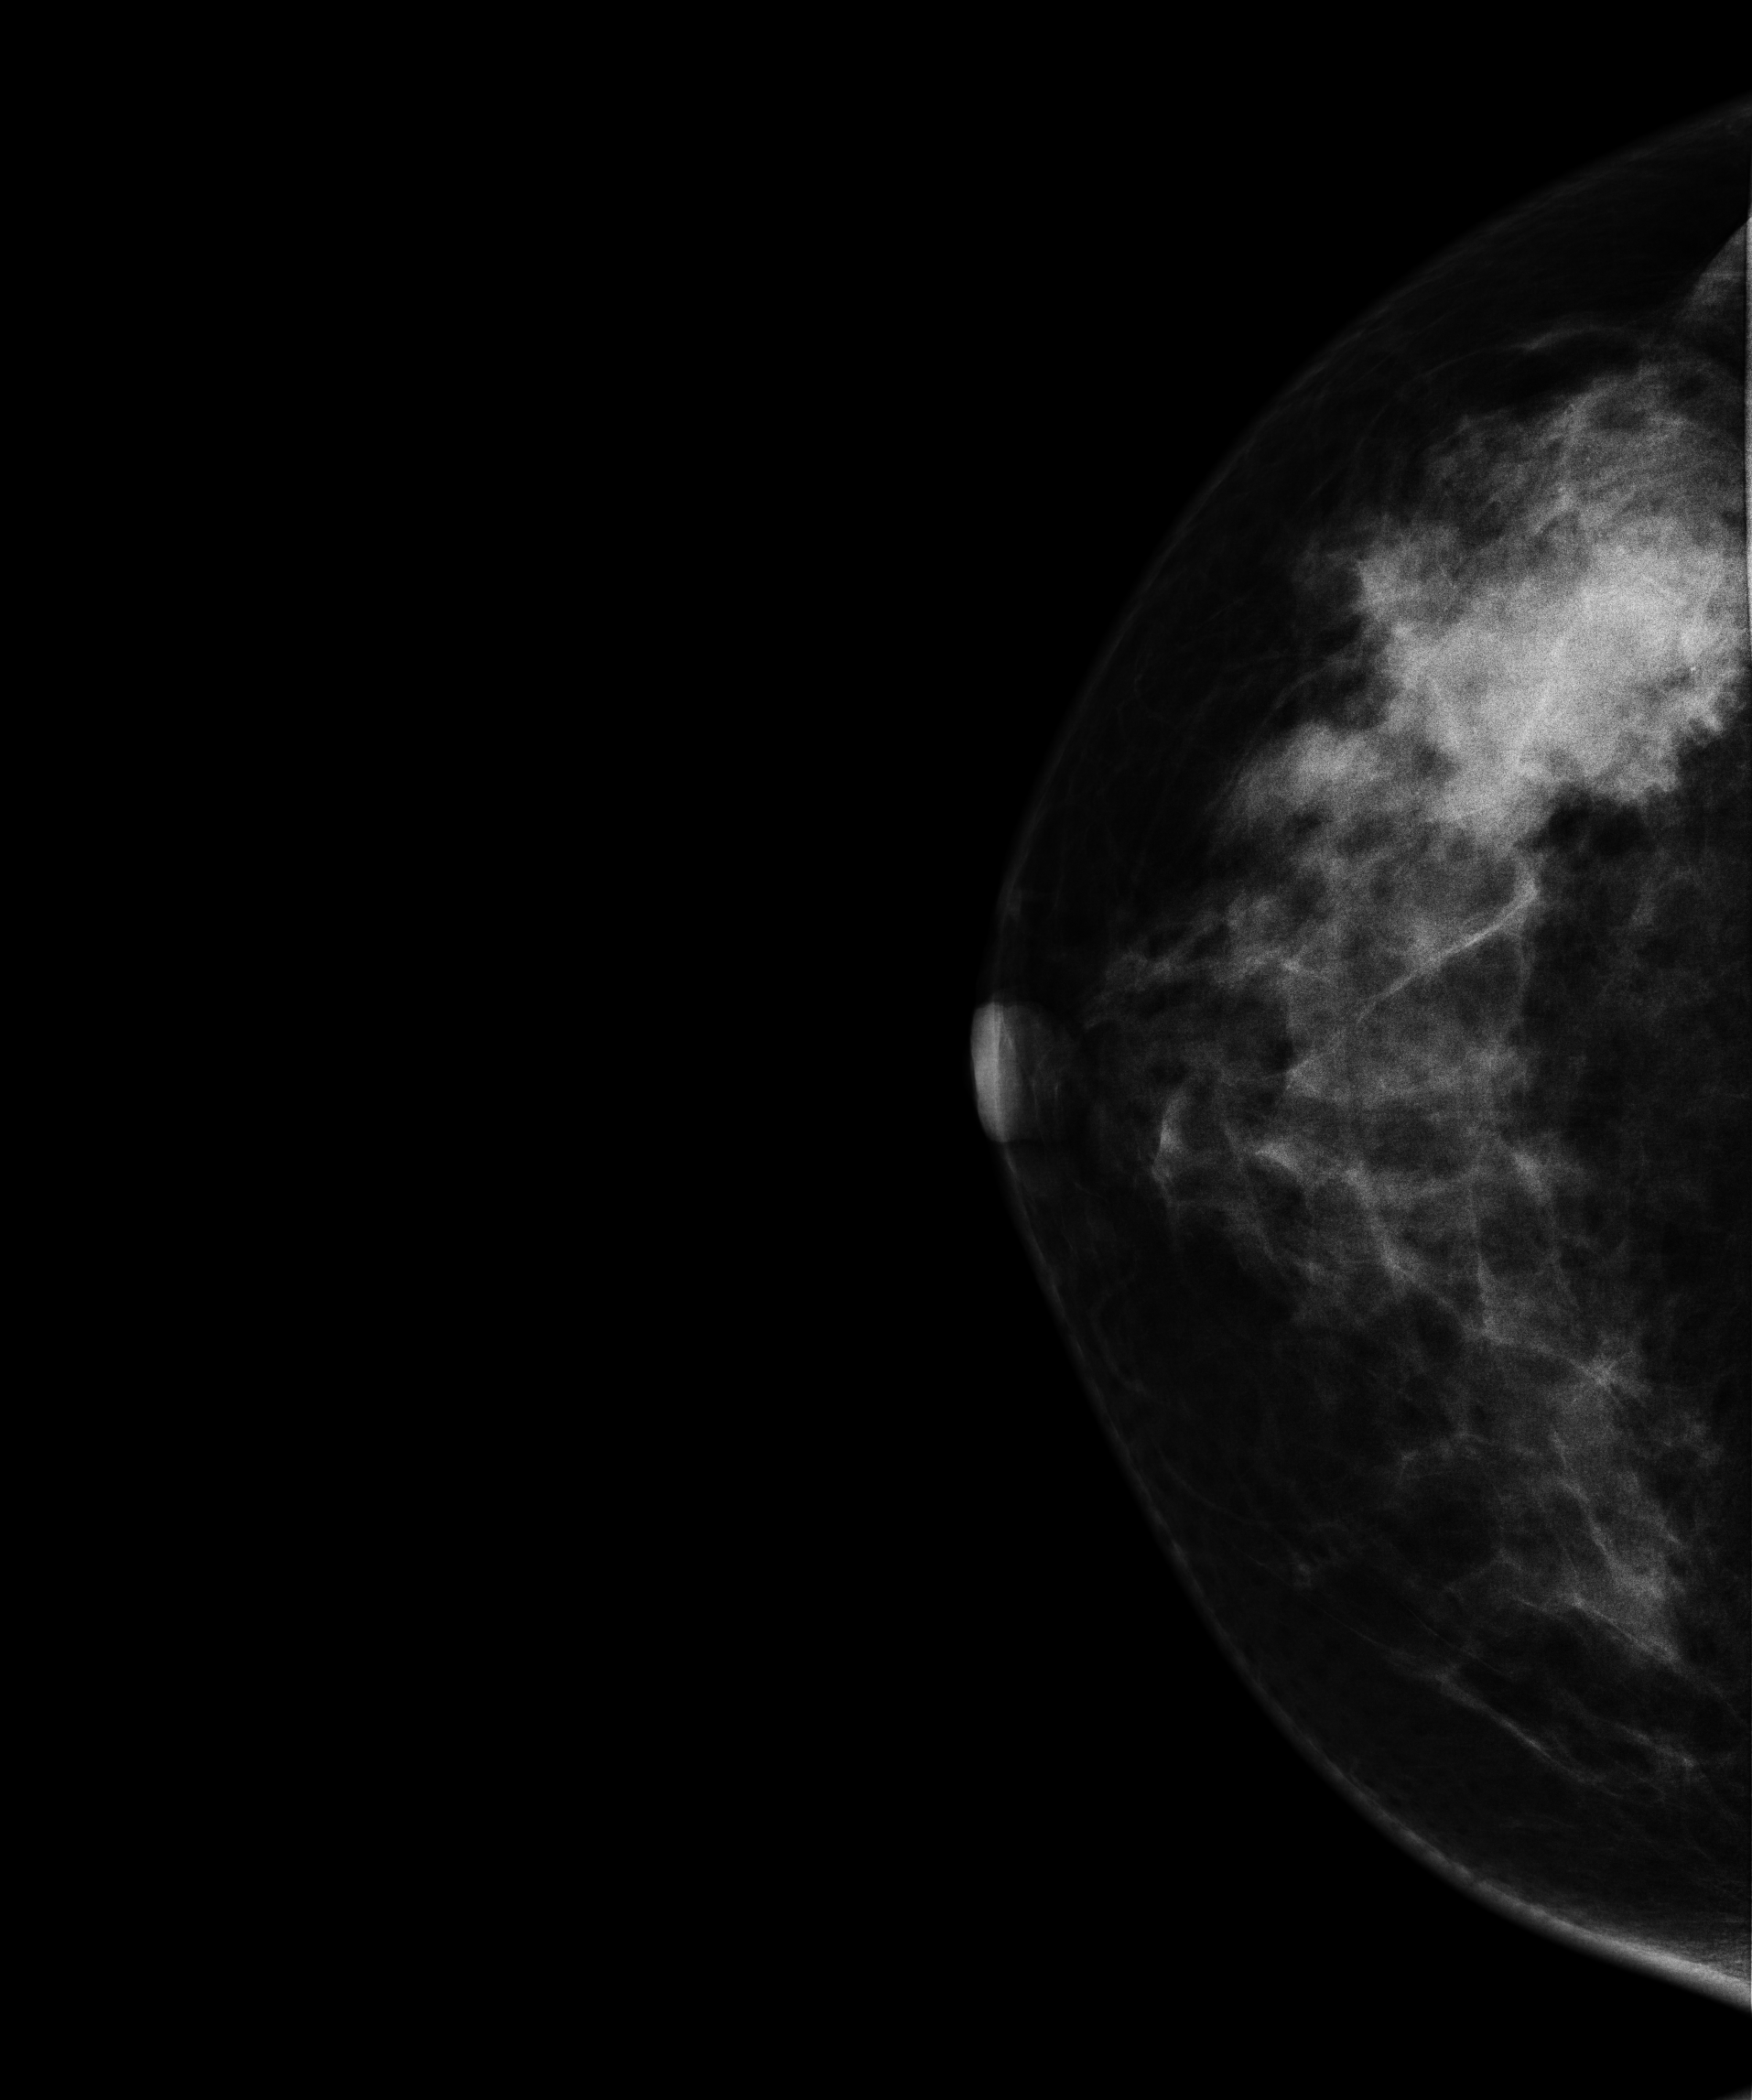
Mammogram, right breast, CC view. Patient age 49.
This breast has a mass, biopsy-confirmed malignant. Molecular subtype: luminal B.